Mammogram, left breast, medio-lateral oblique view. 52-year-old patient.
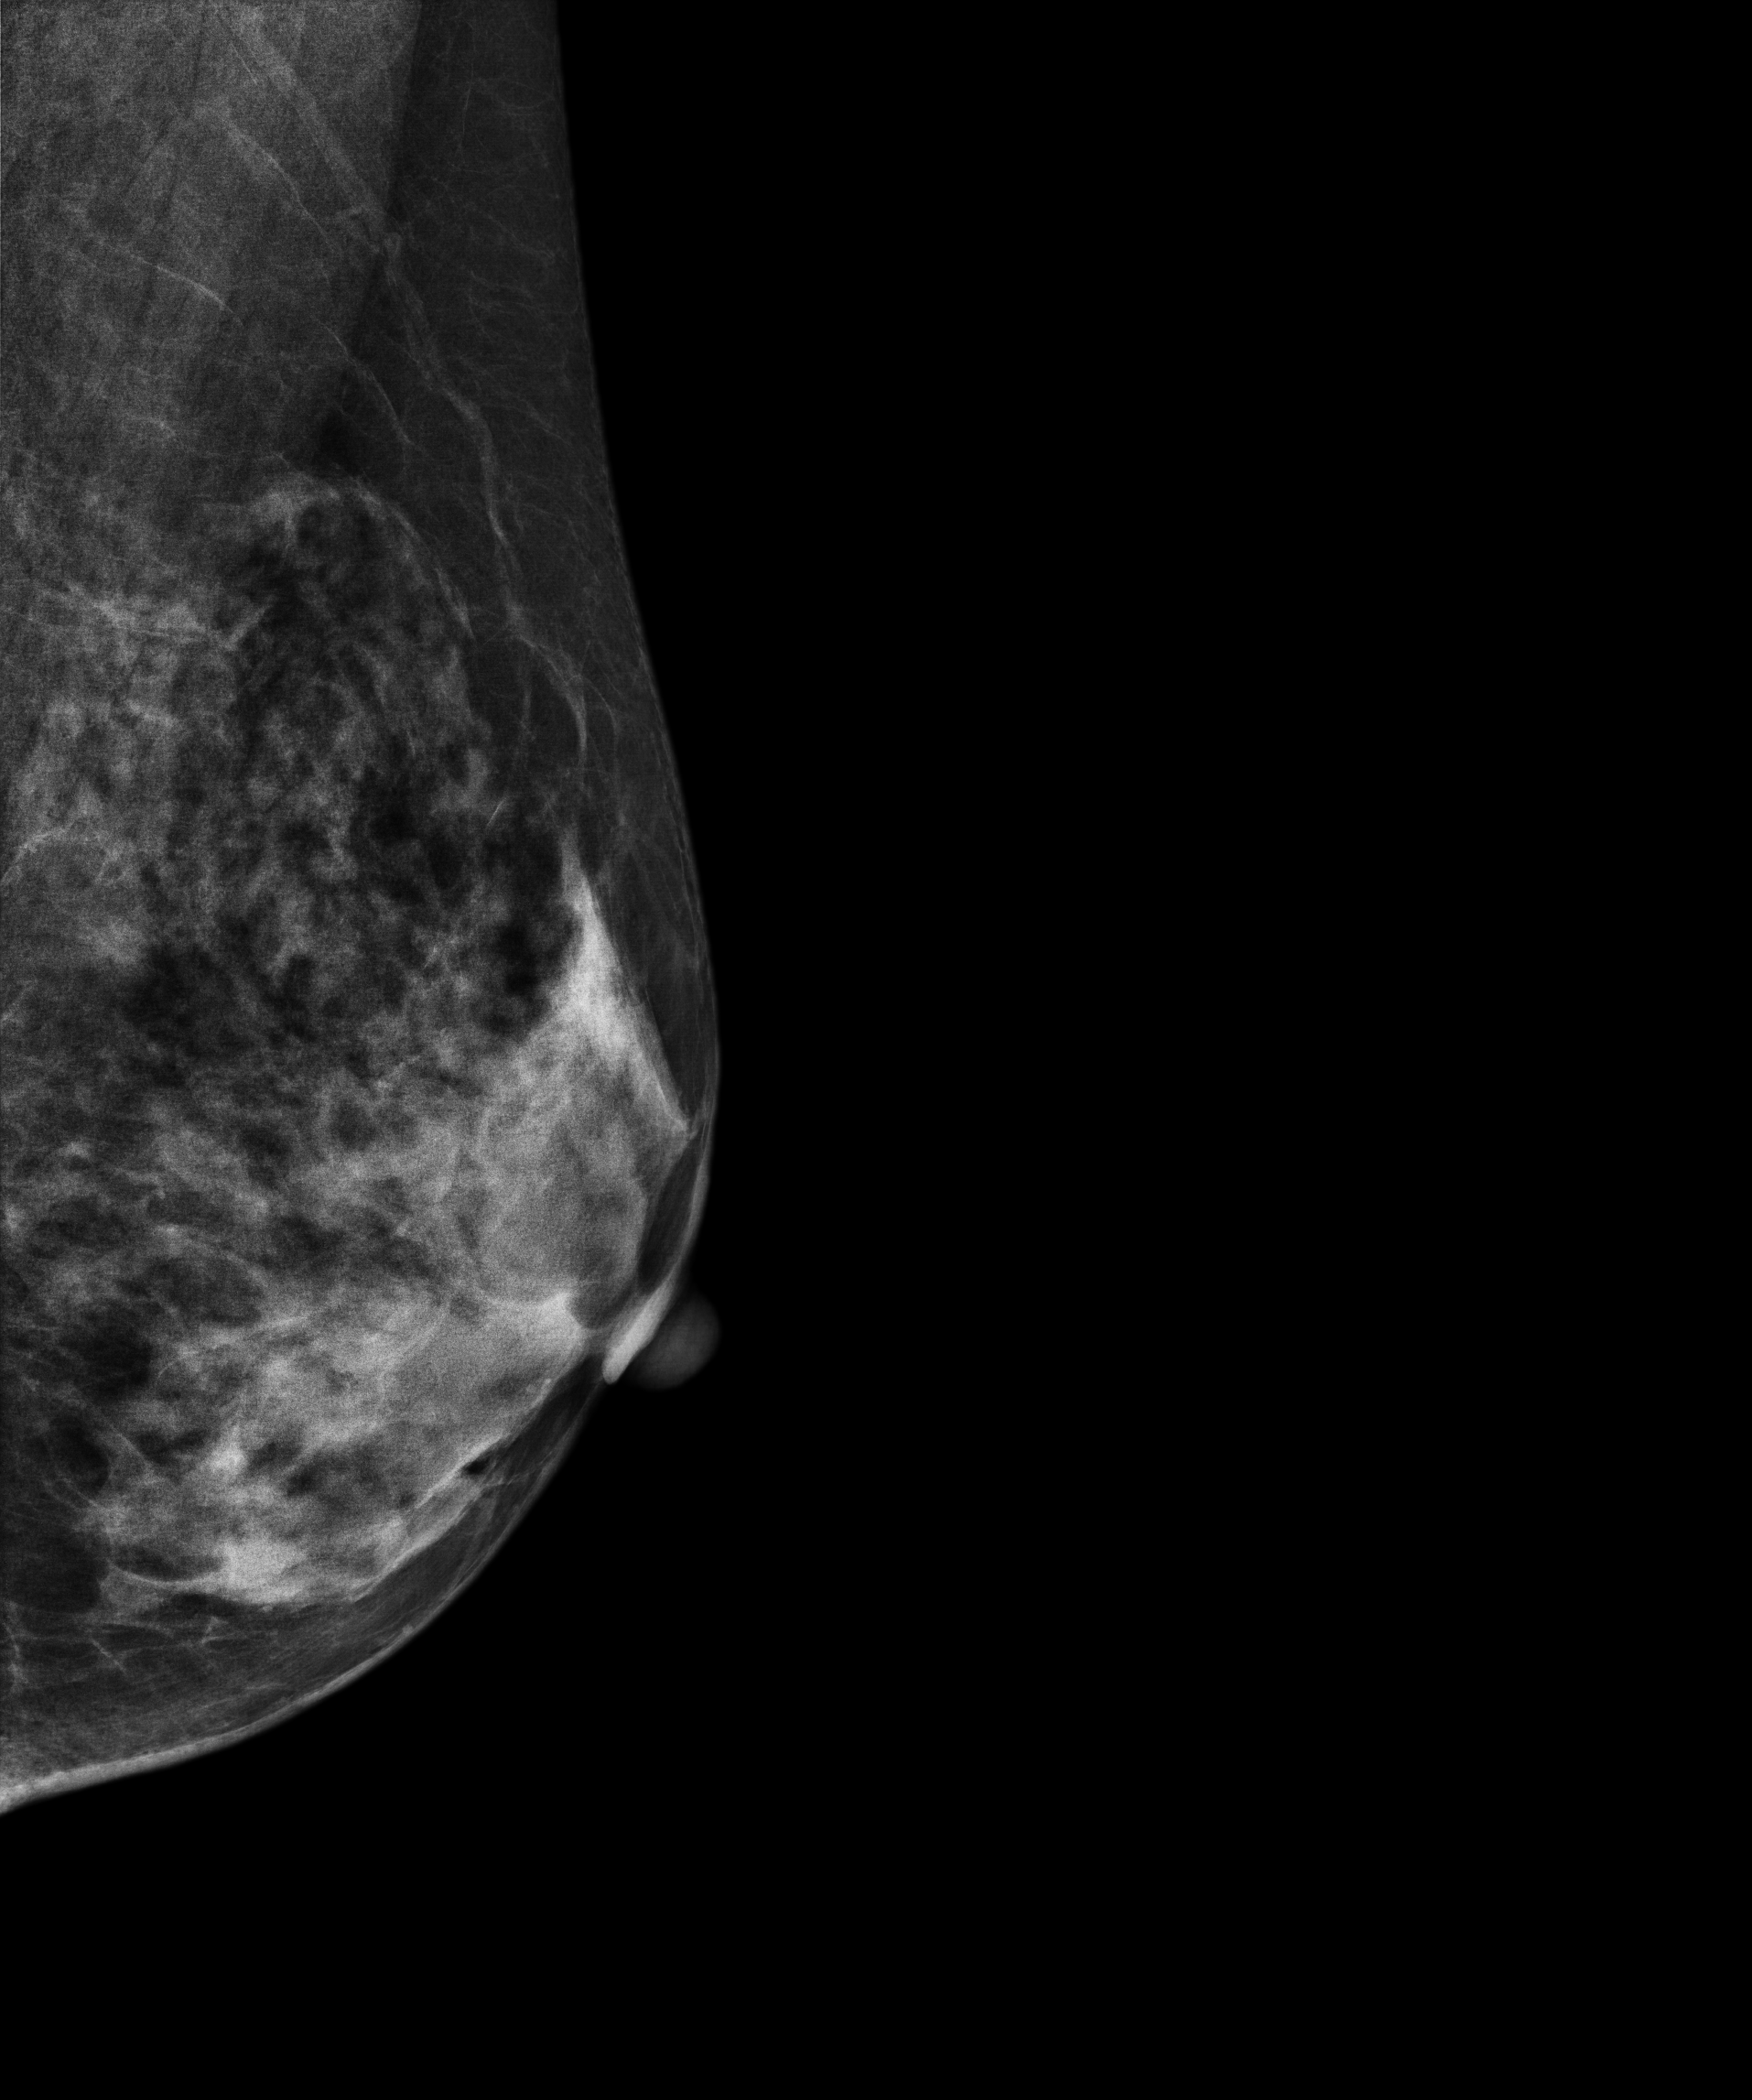
Contralateral breast — no documented abnormality on this side.